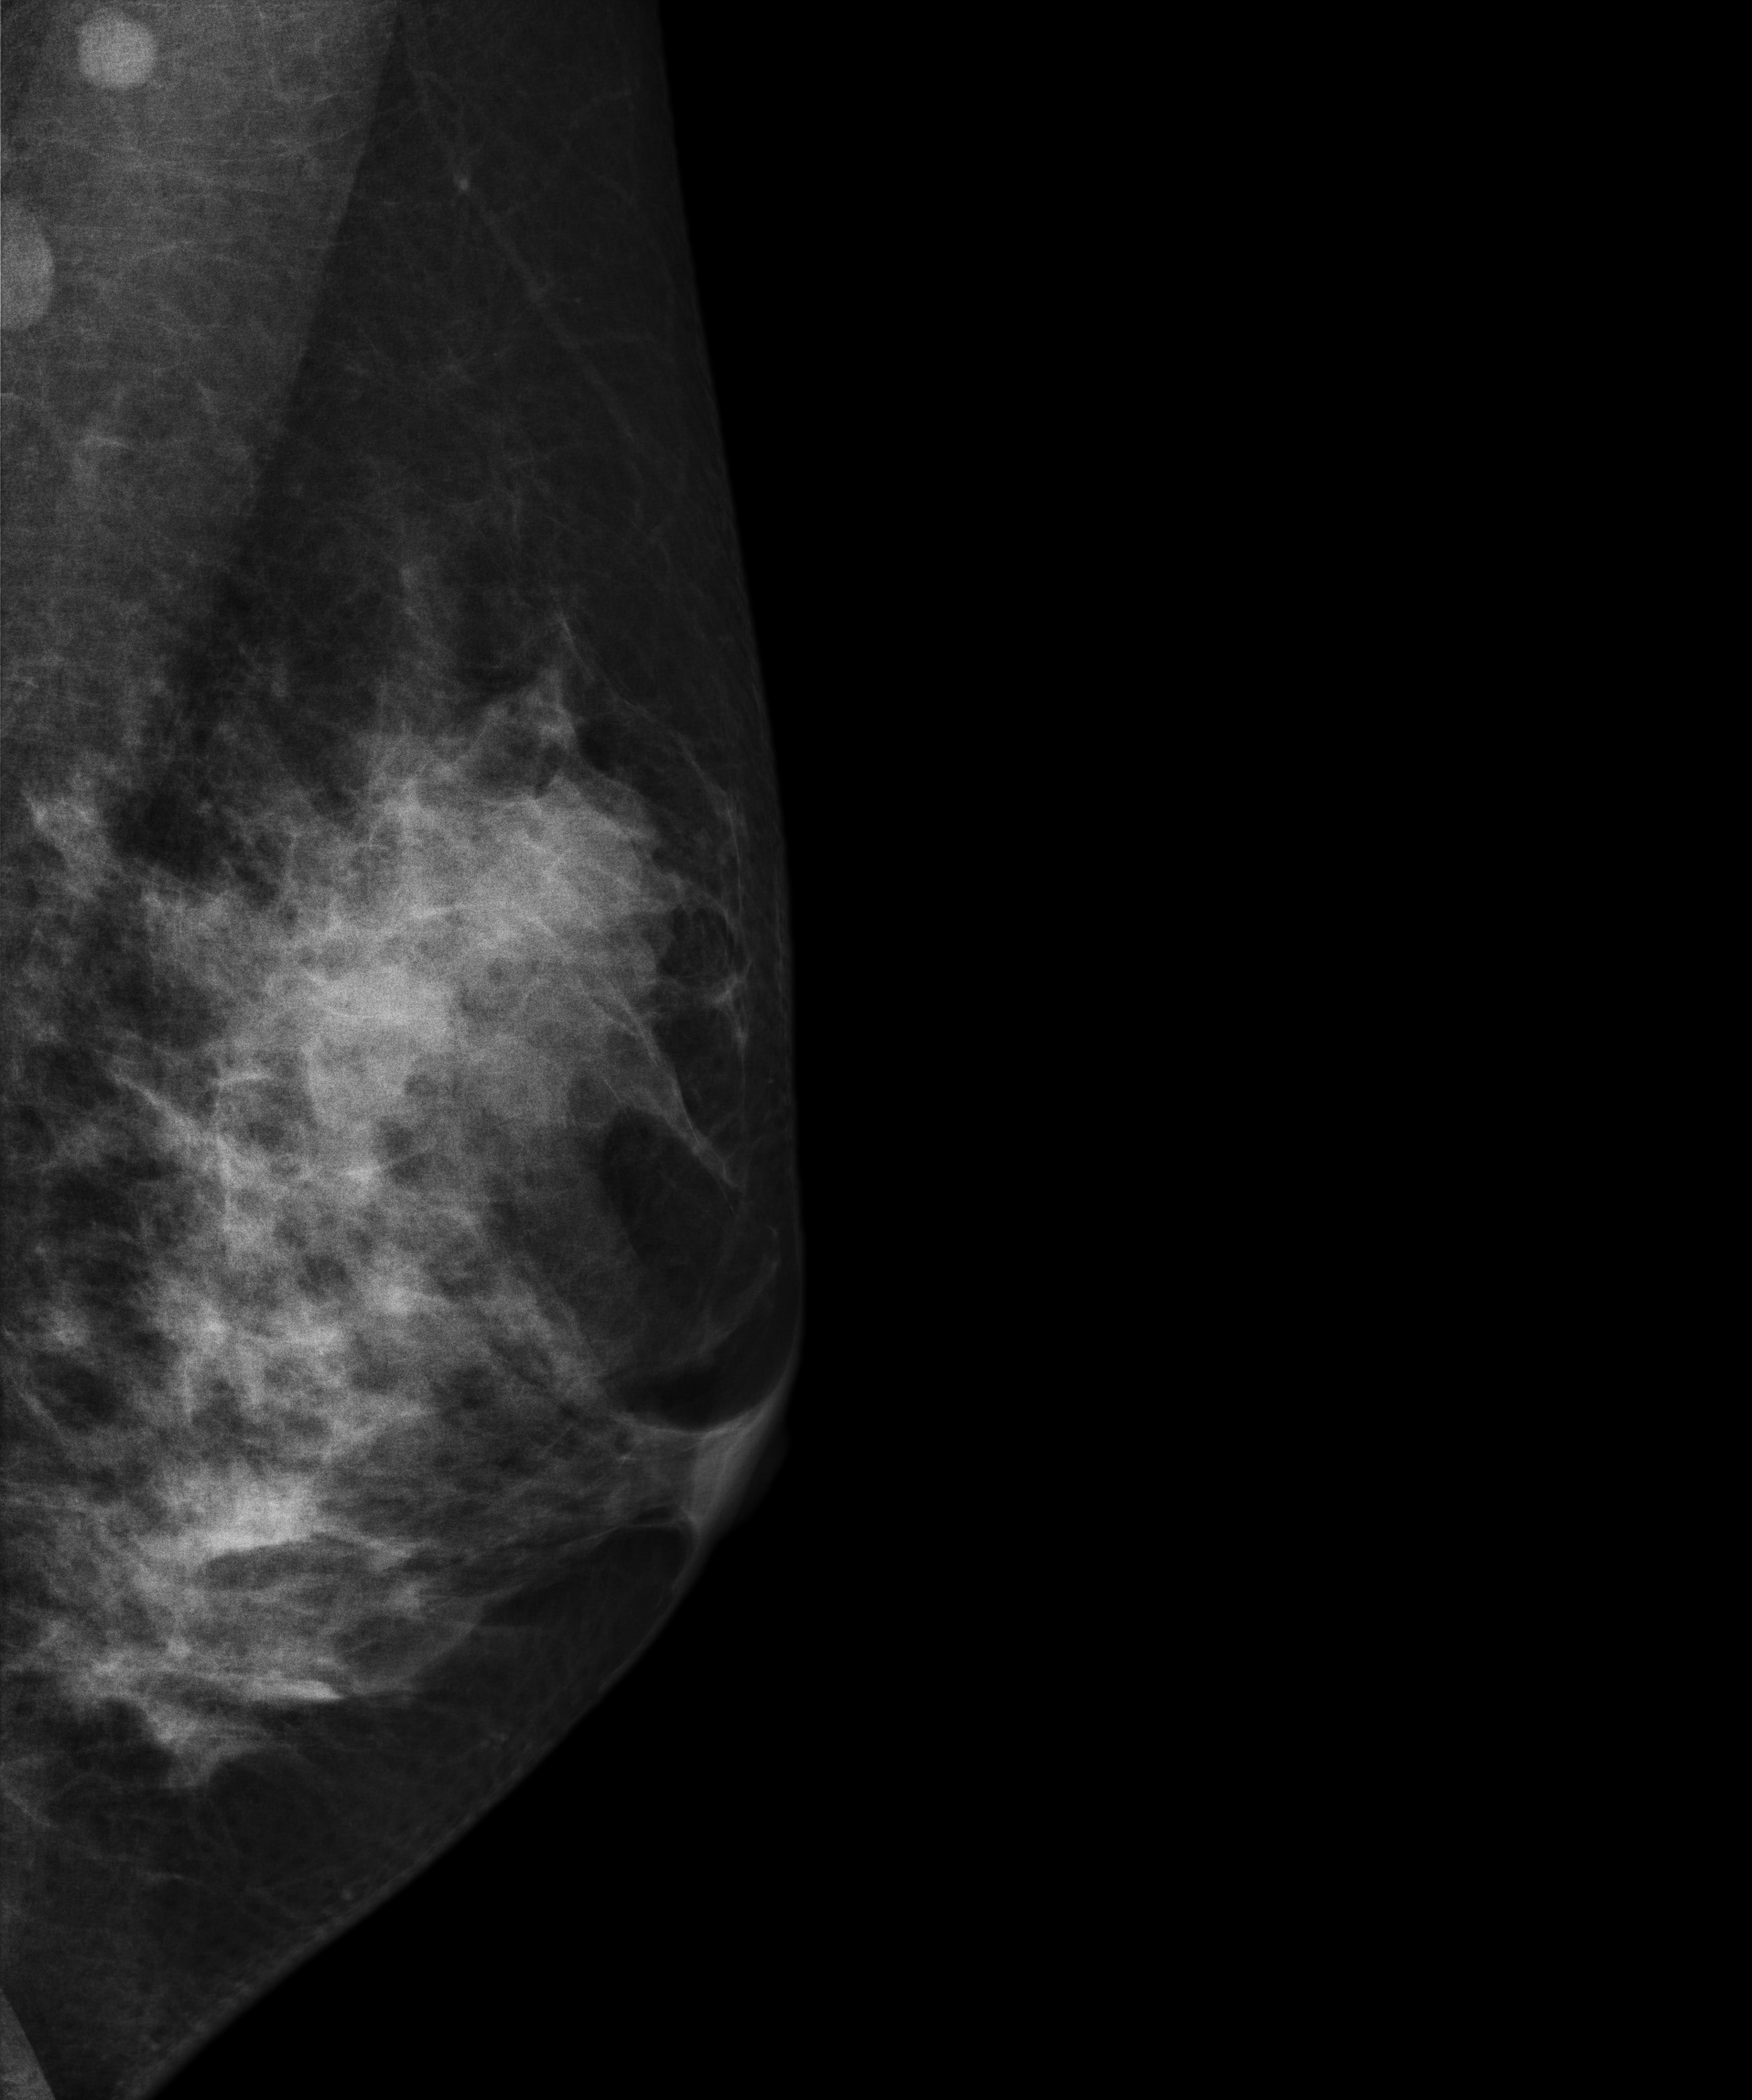
Mammogram — left MLO. 42-year-old patient.
This breast has a mass, pathology-confirmed malignant. Molecular subtype: triple-negative.